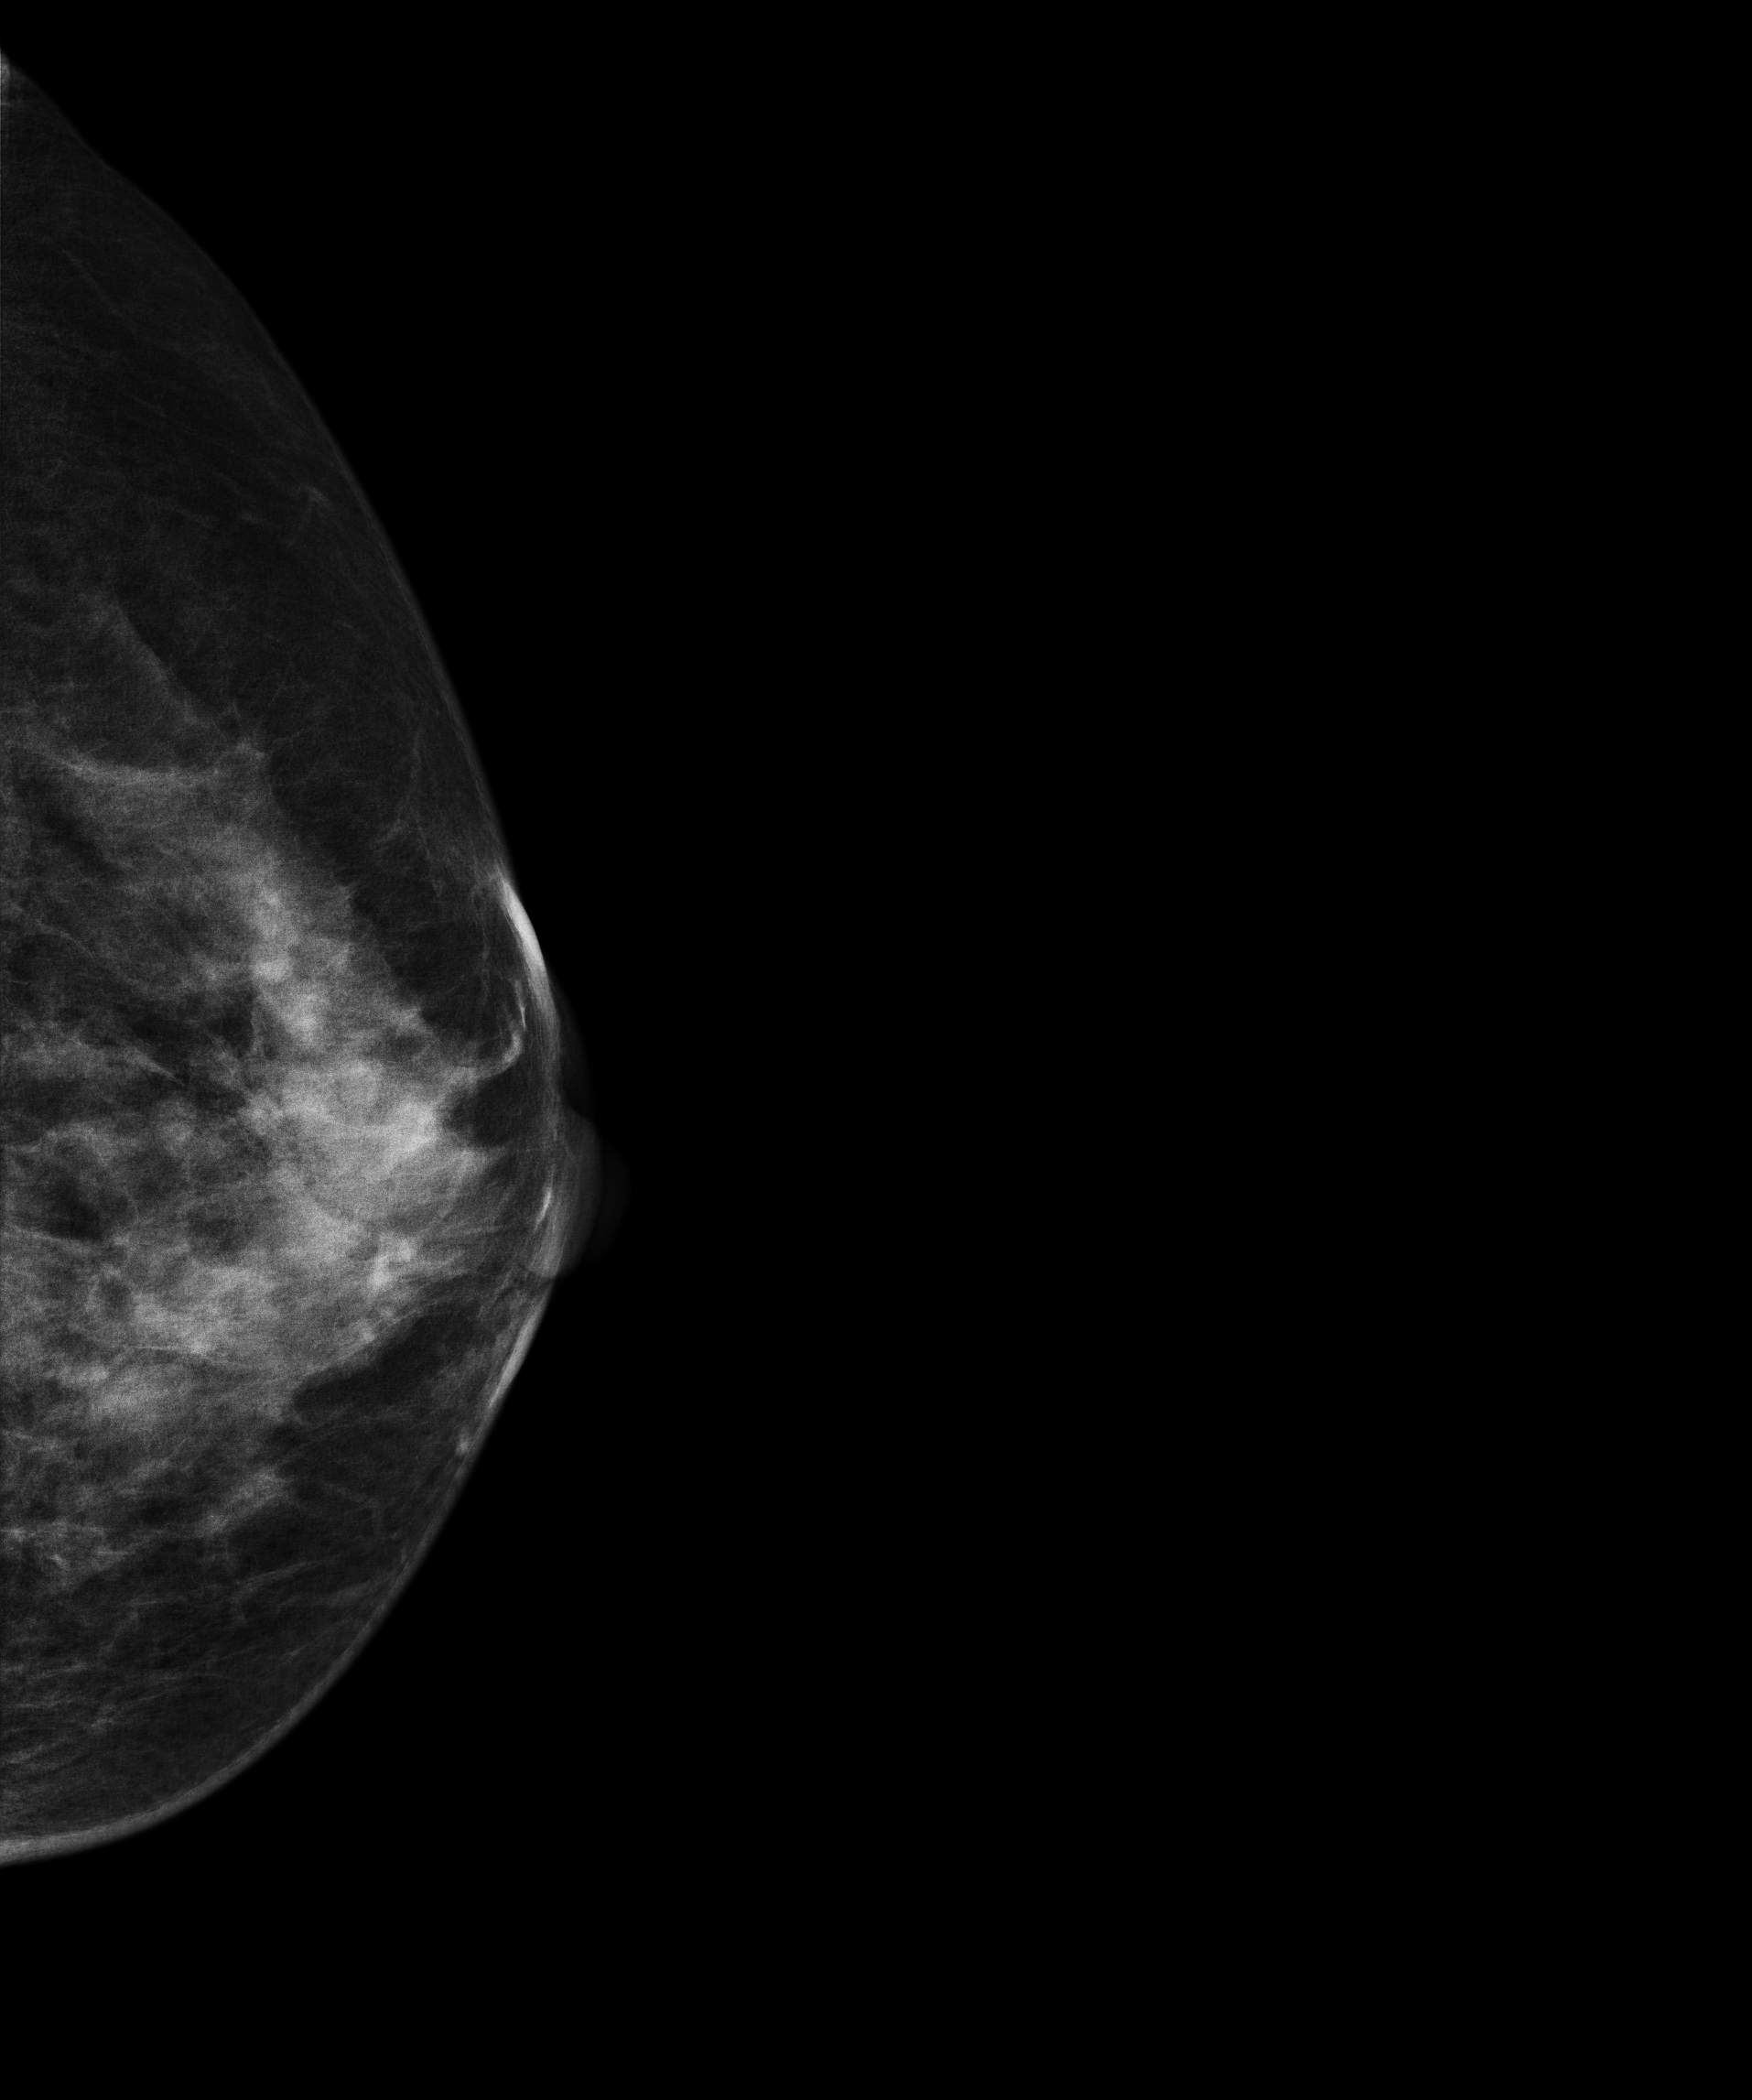
Digital mammography. Left breast, cranio-caudal projection. 43 y/o patient.
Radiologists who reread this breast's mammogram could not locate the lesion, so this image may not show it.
This breast has a mass, biopsy-confirmed benign.